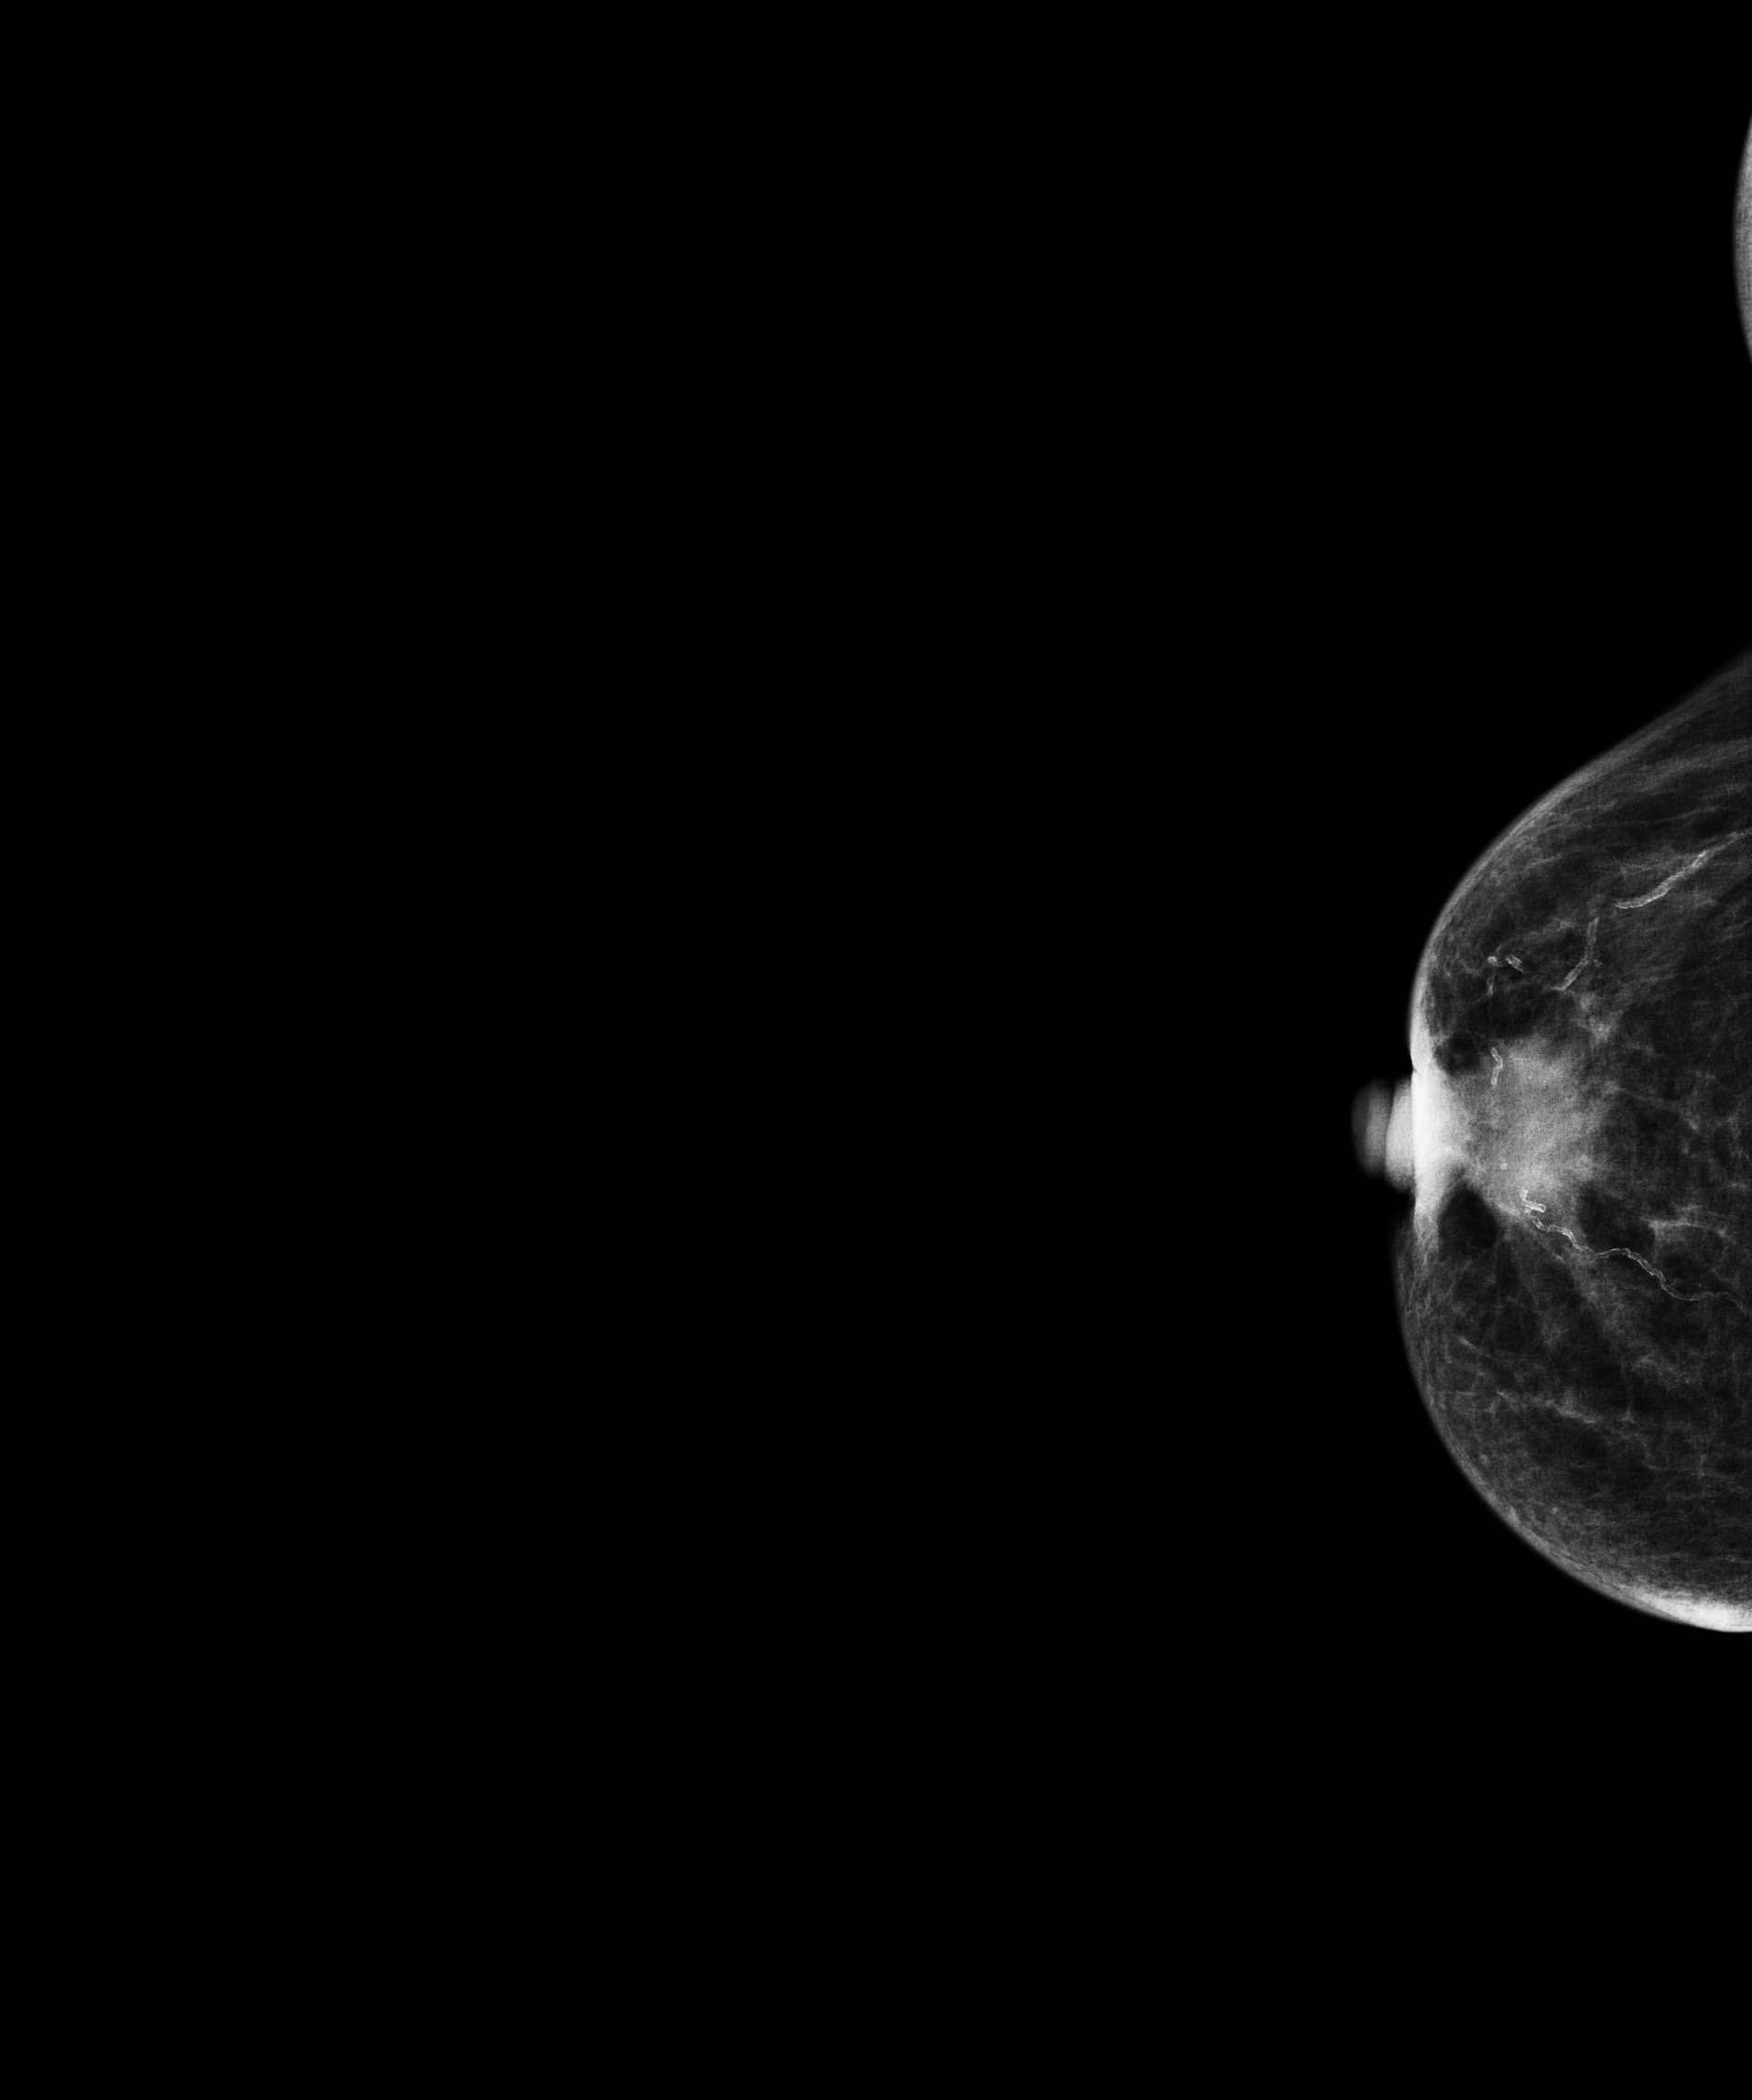
Digital mammography. Right breast, CC projection. 81-year-old patient.
This breast has a mass, biopsy-confirmed malignant. Molecular subtype: luminal A.